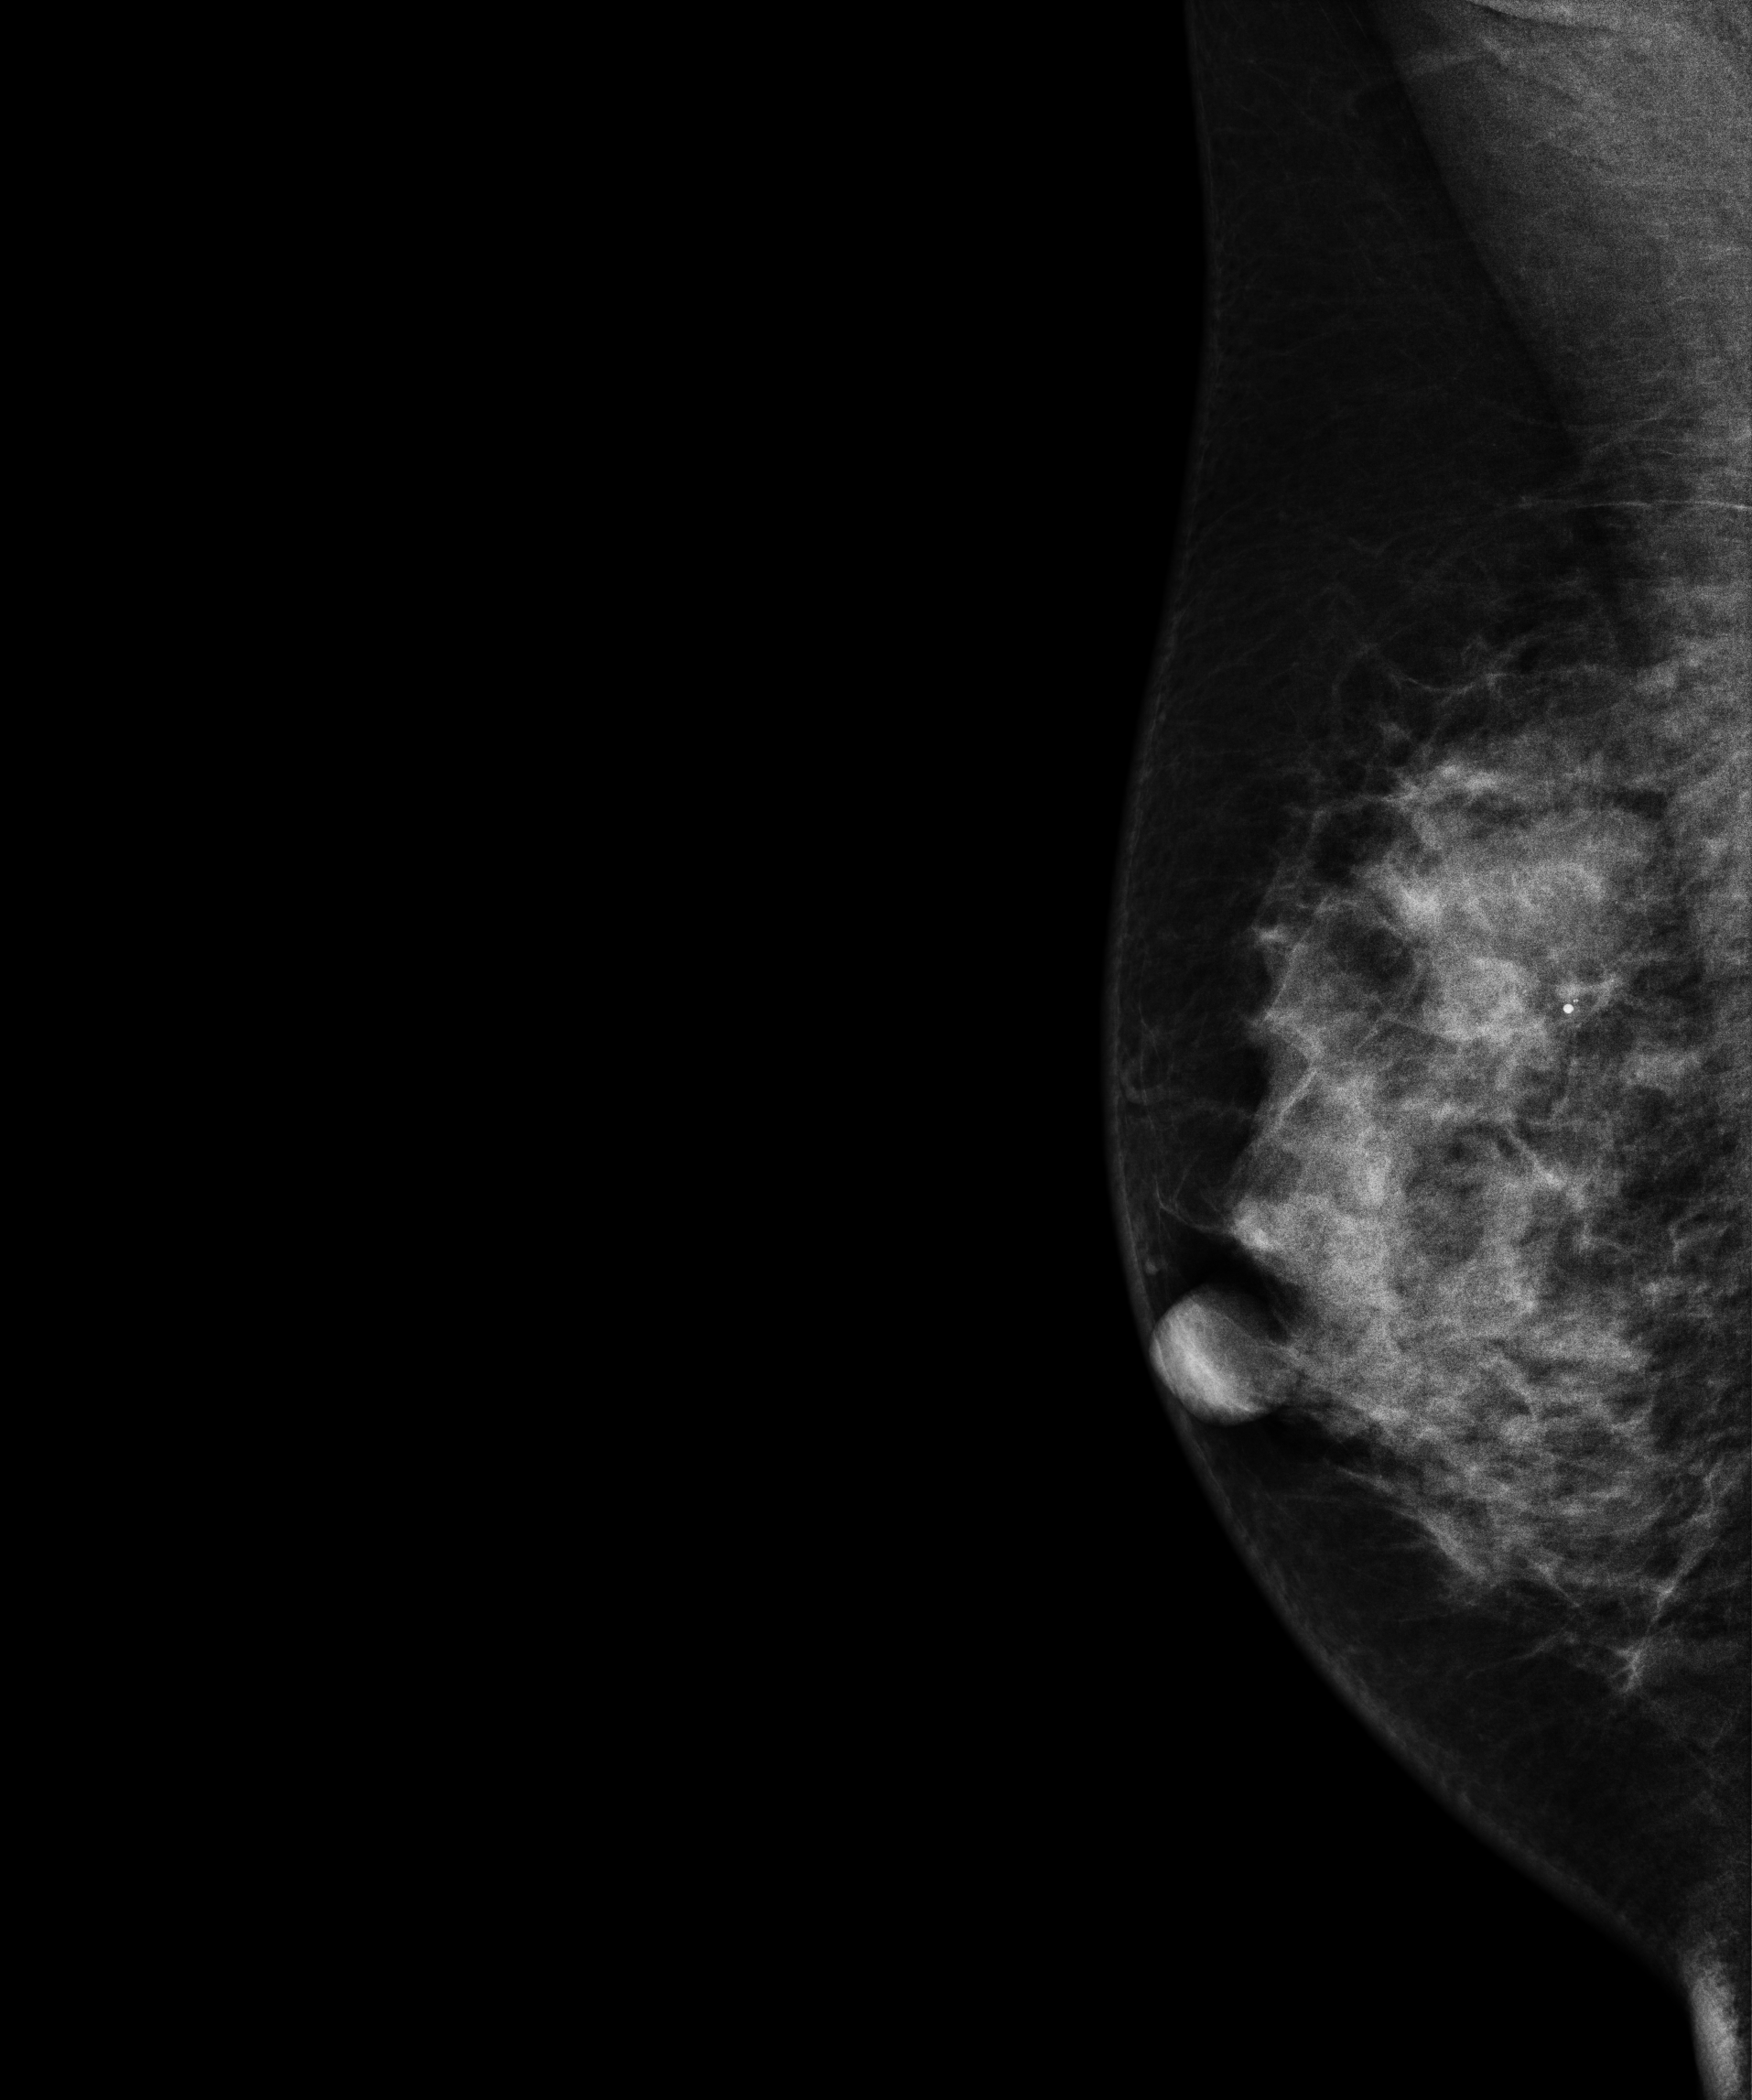
Digital mammography. Right breast, medio-lateral oblique projection. 54-year-old patient.
This breast has a mass and calcifications, biopsy-confirmed malignant.